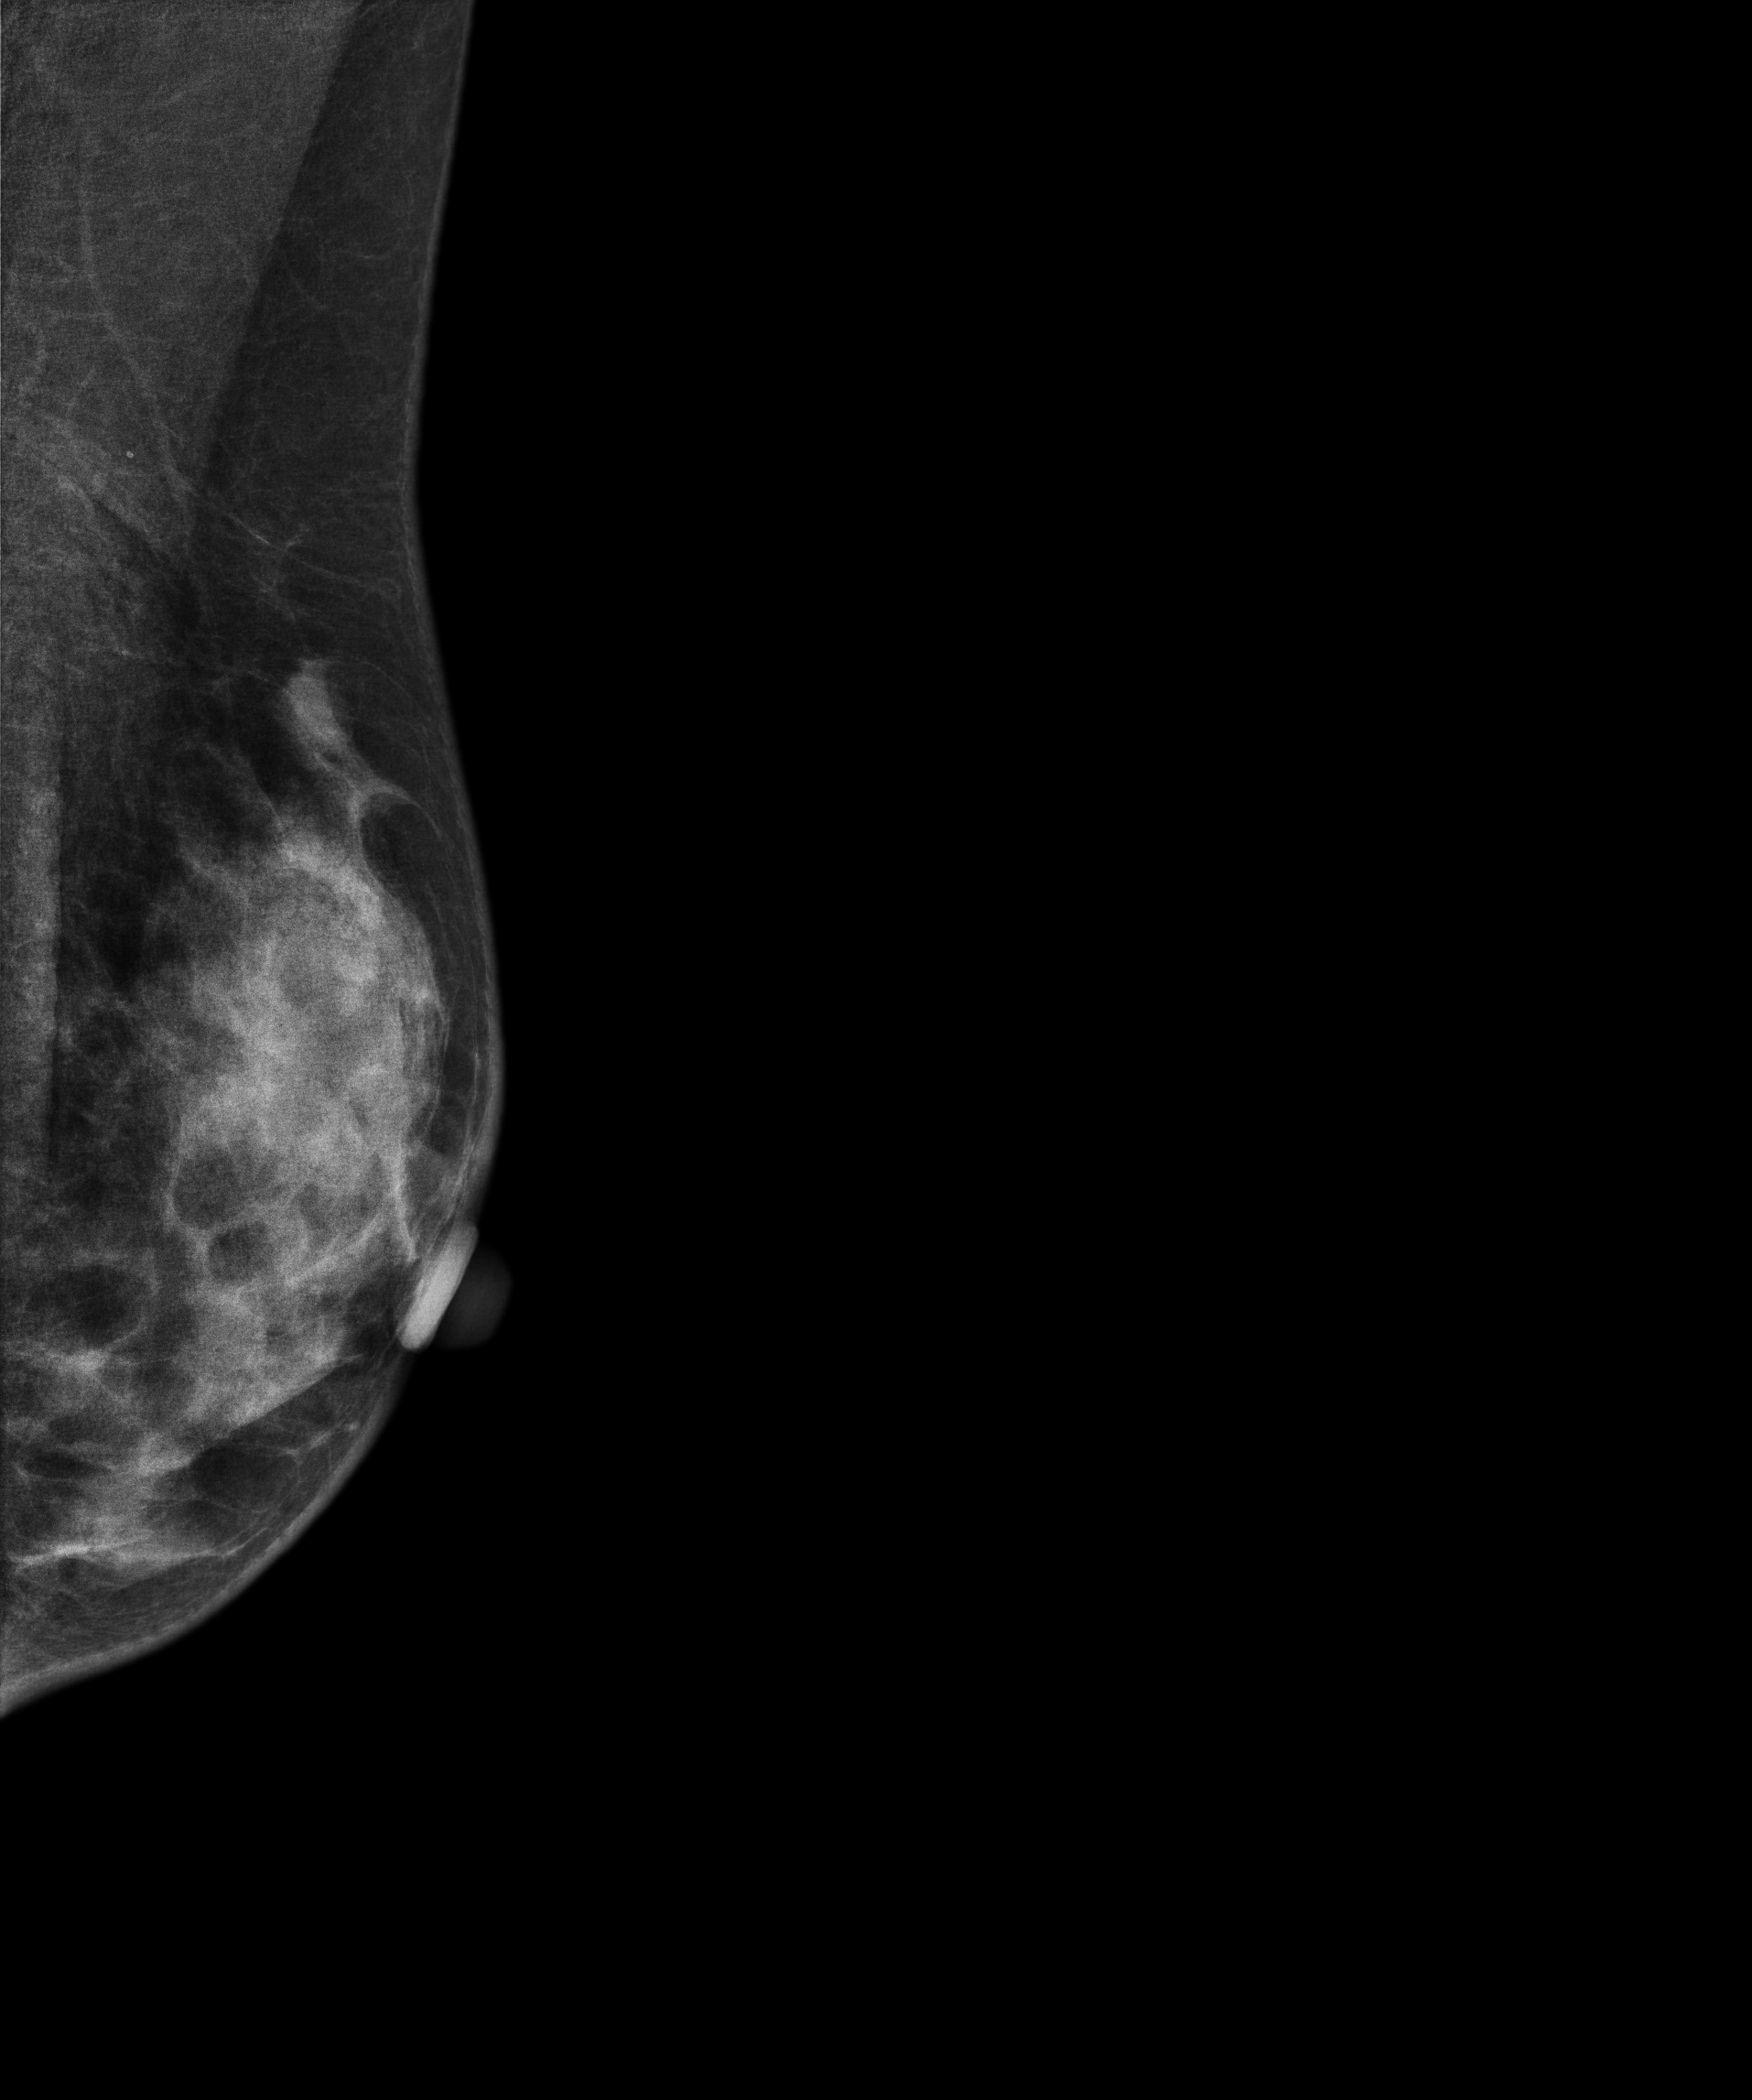
Digital mammography. Left breast, medio-lateral oblique projection. 64 y/o patient.
Contralateral breast — no documented abnormality on this side.